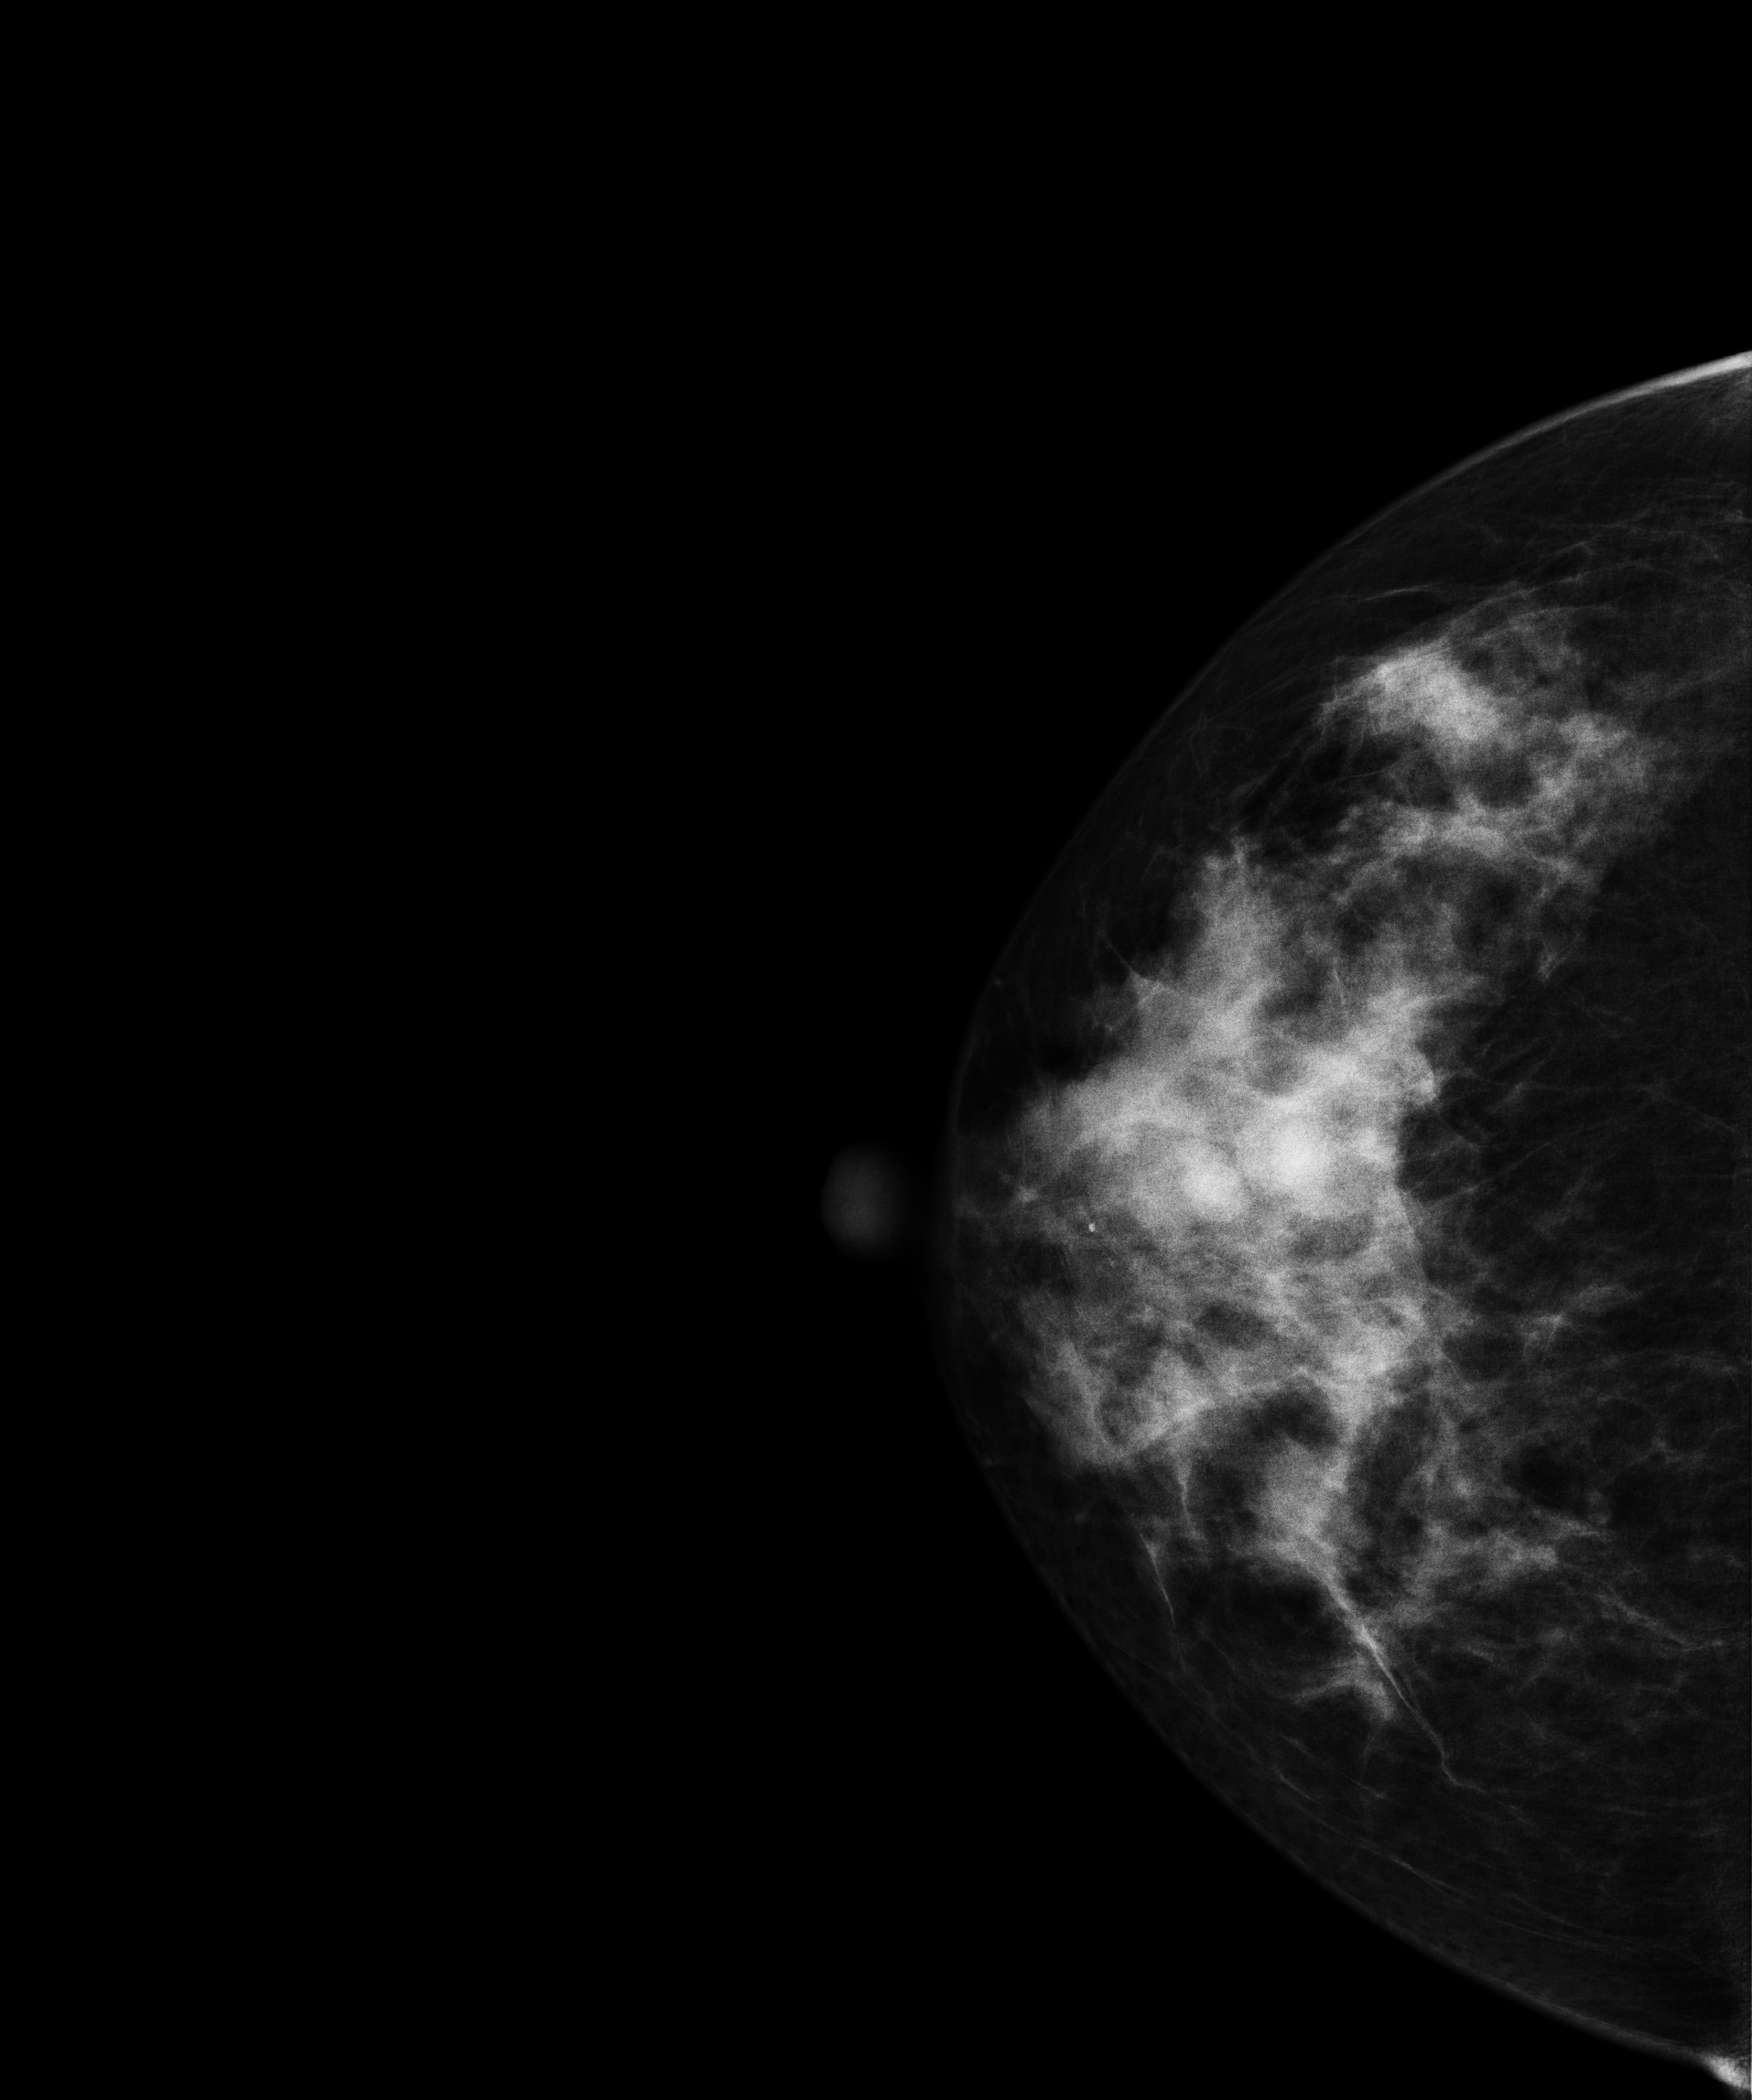
Mammogram — right CC. 46 y/o patient.
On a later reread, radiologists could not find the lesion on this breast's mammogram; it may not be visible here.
This breast has a mass, histologically confirmed benign.